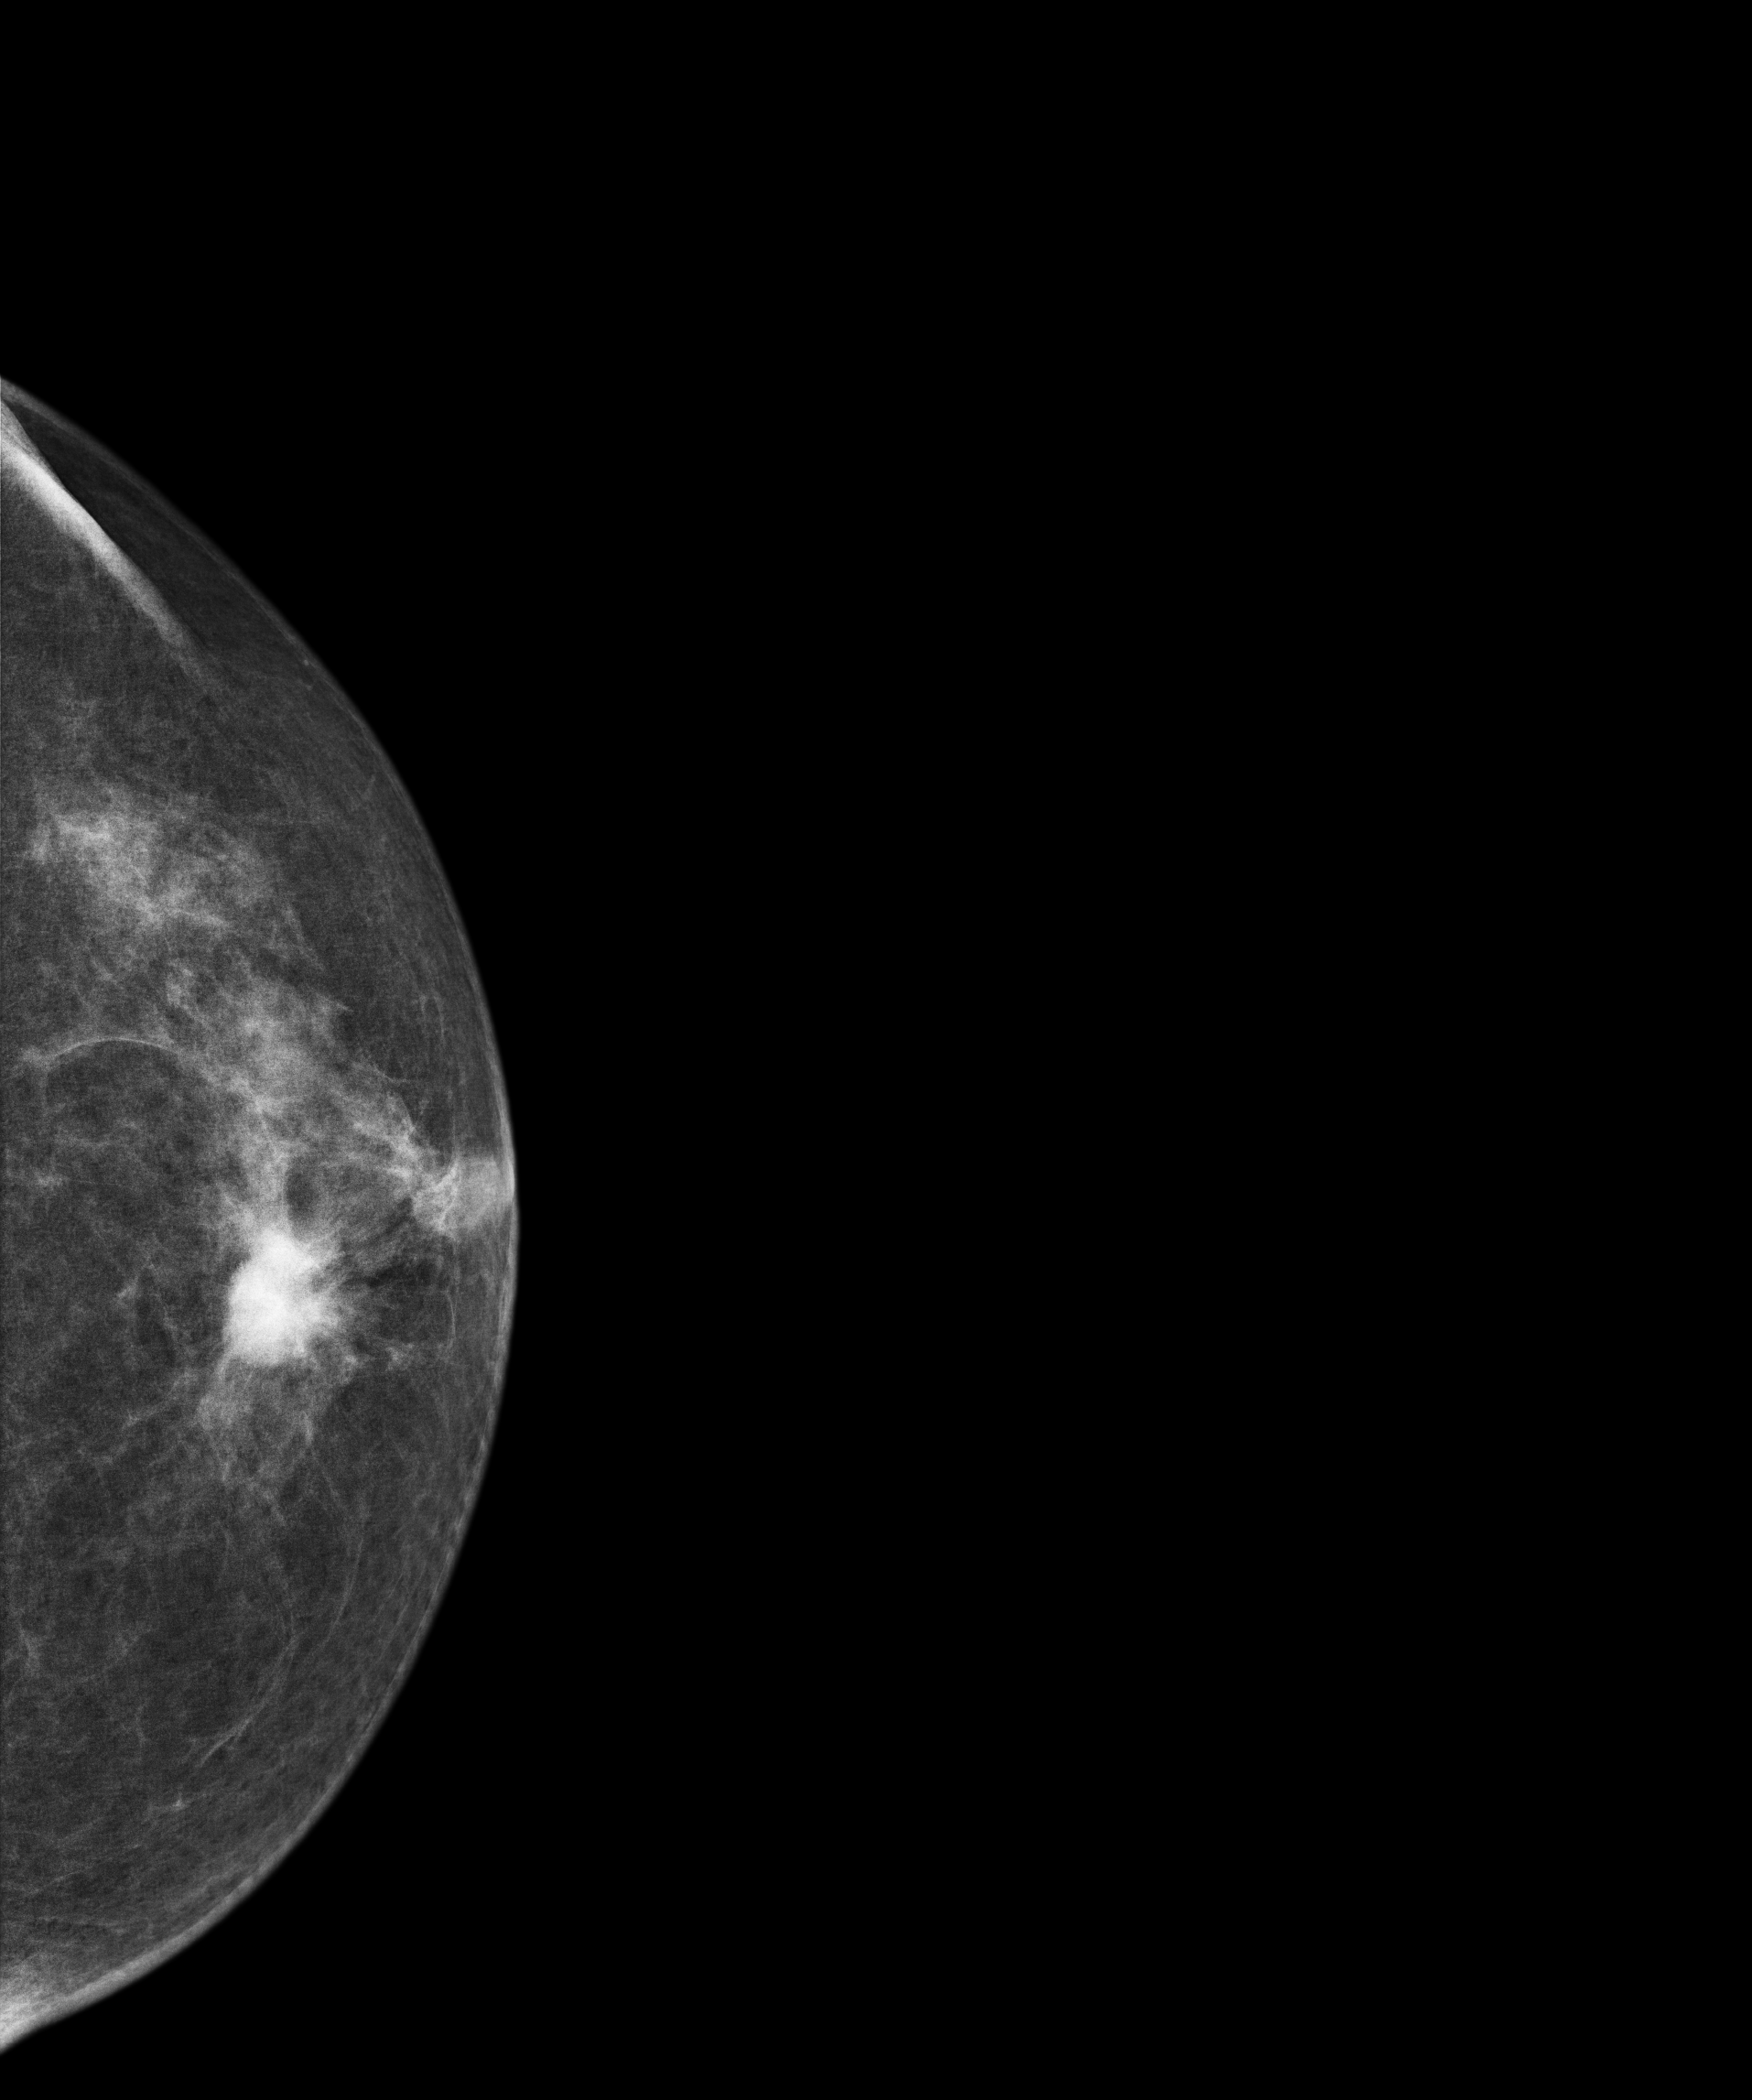
Digital mammography. Left breast, CC projection. Patient age 65.
This breast has a mass, pathology-confirmed malignant. Molecular subtype: luminal B.